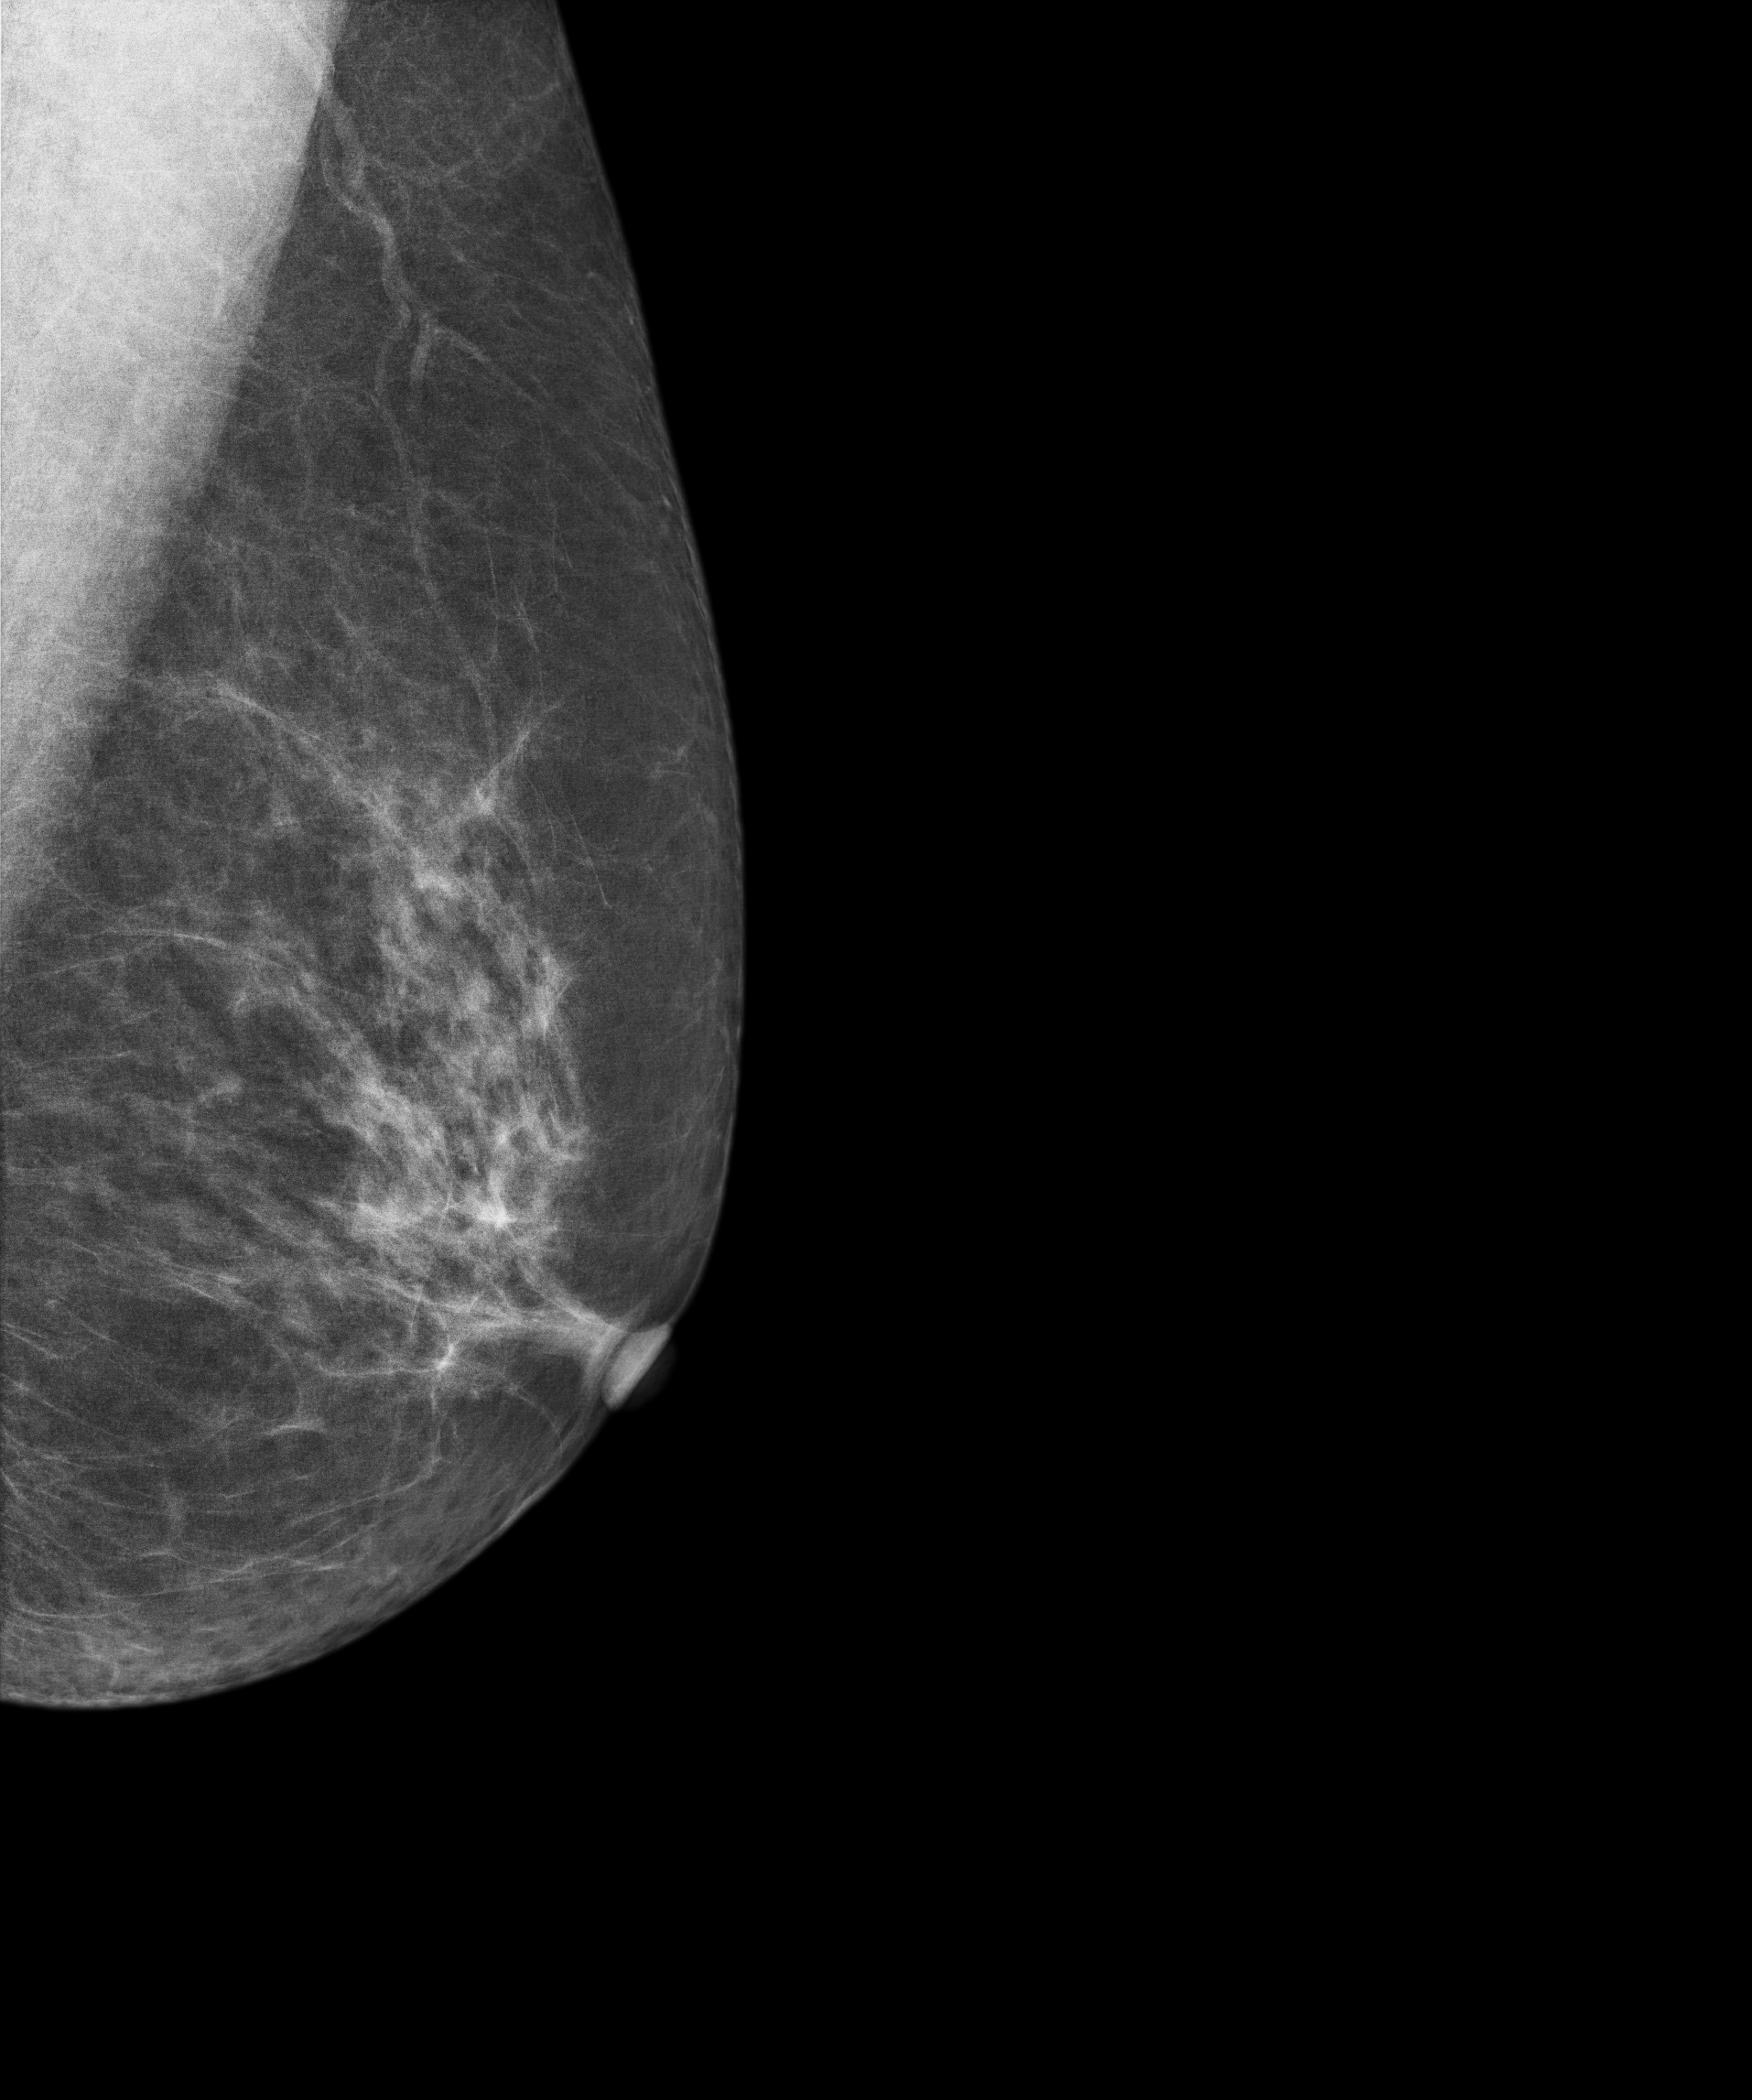
Mammogram — left MLO. Patient age 63.
Contralateral breast — no documented abnormality on this side.